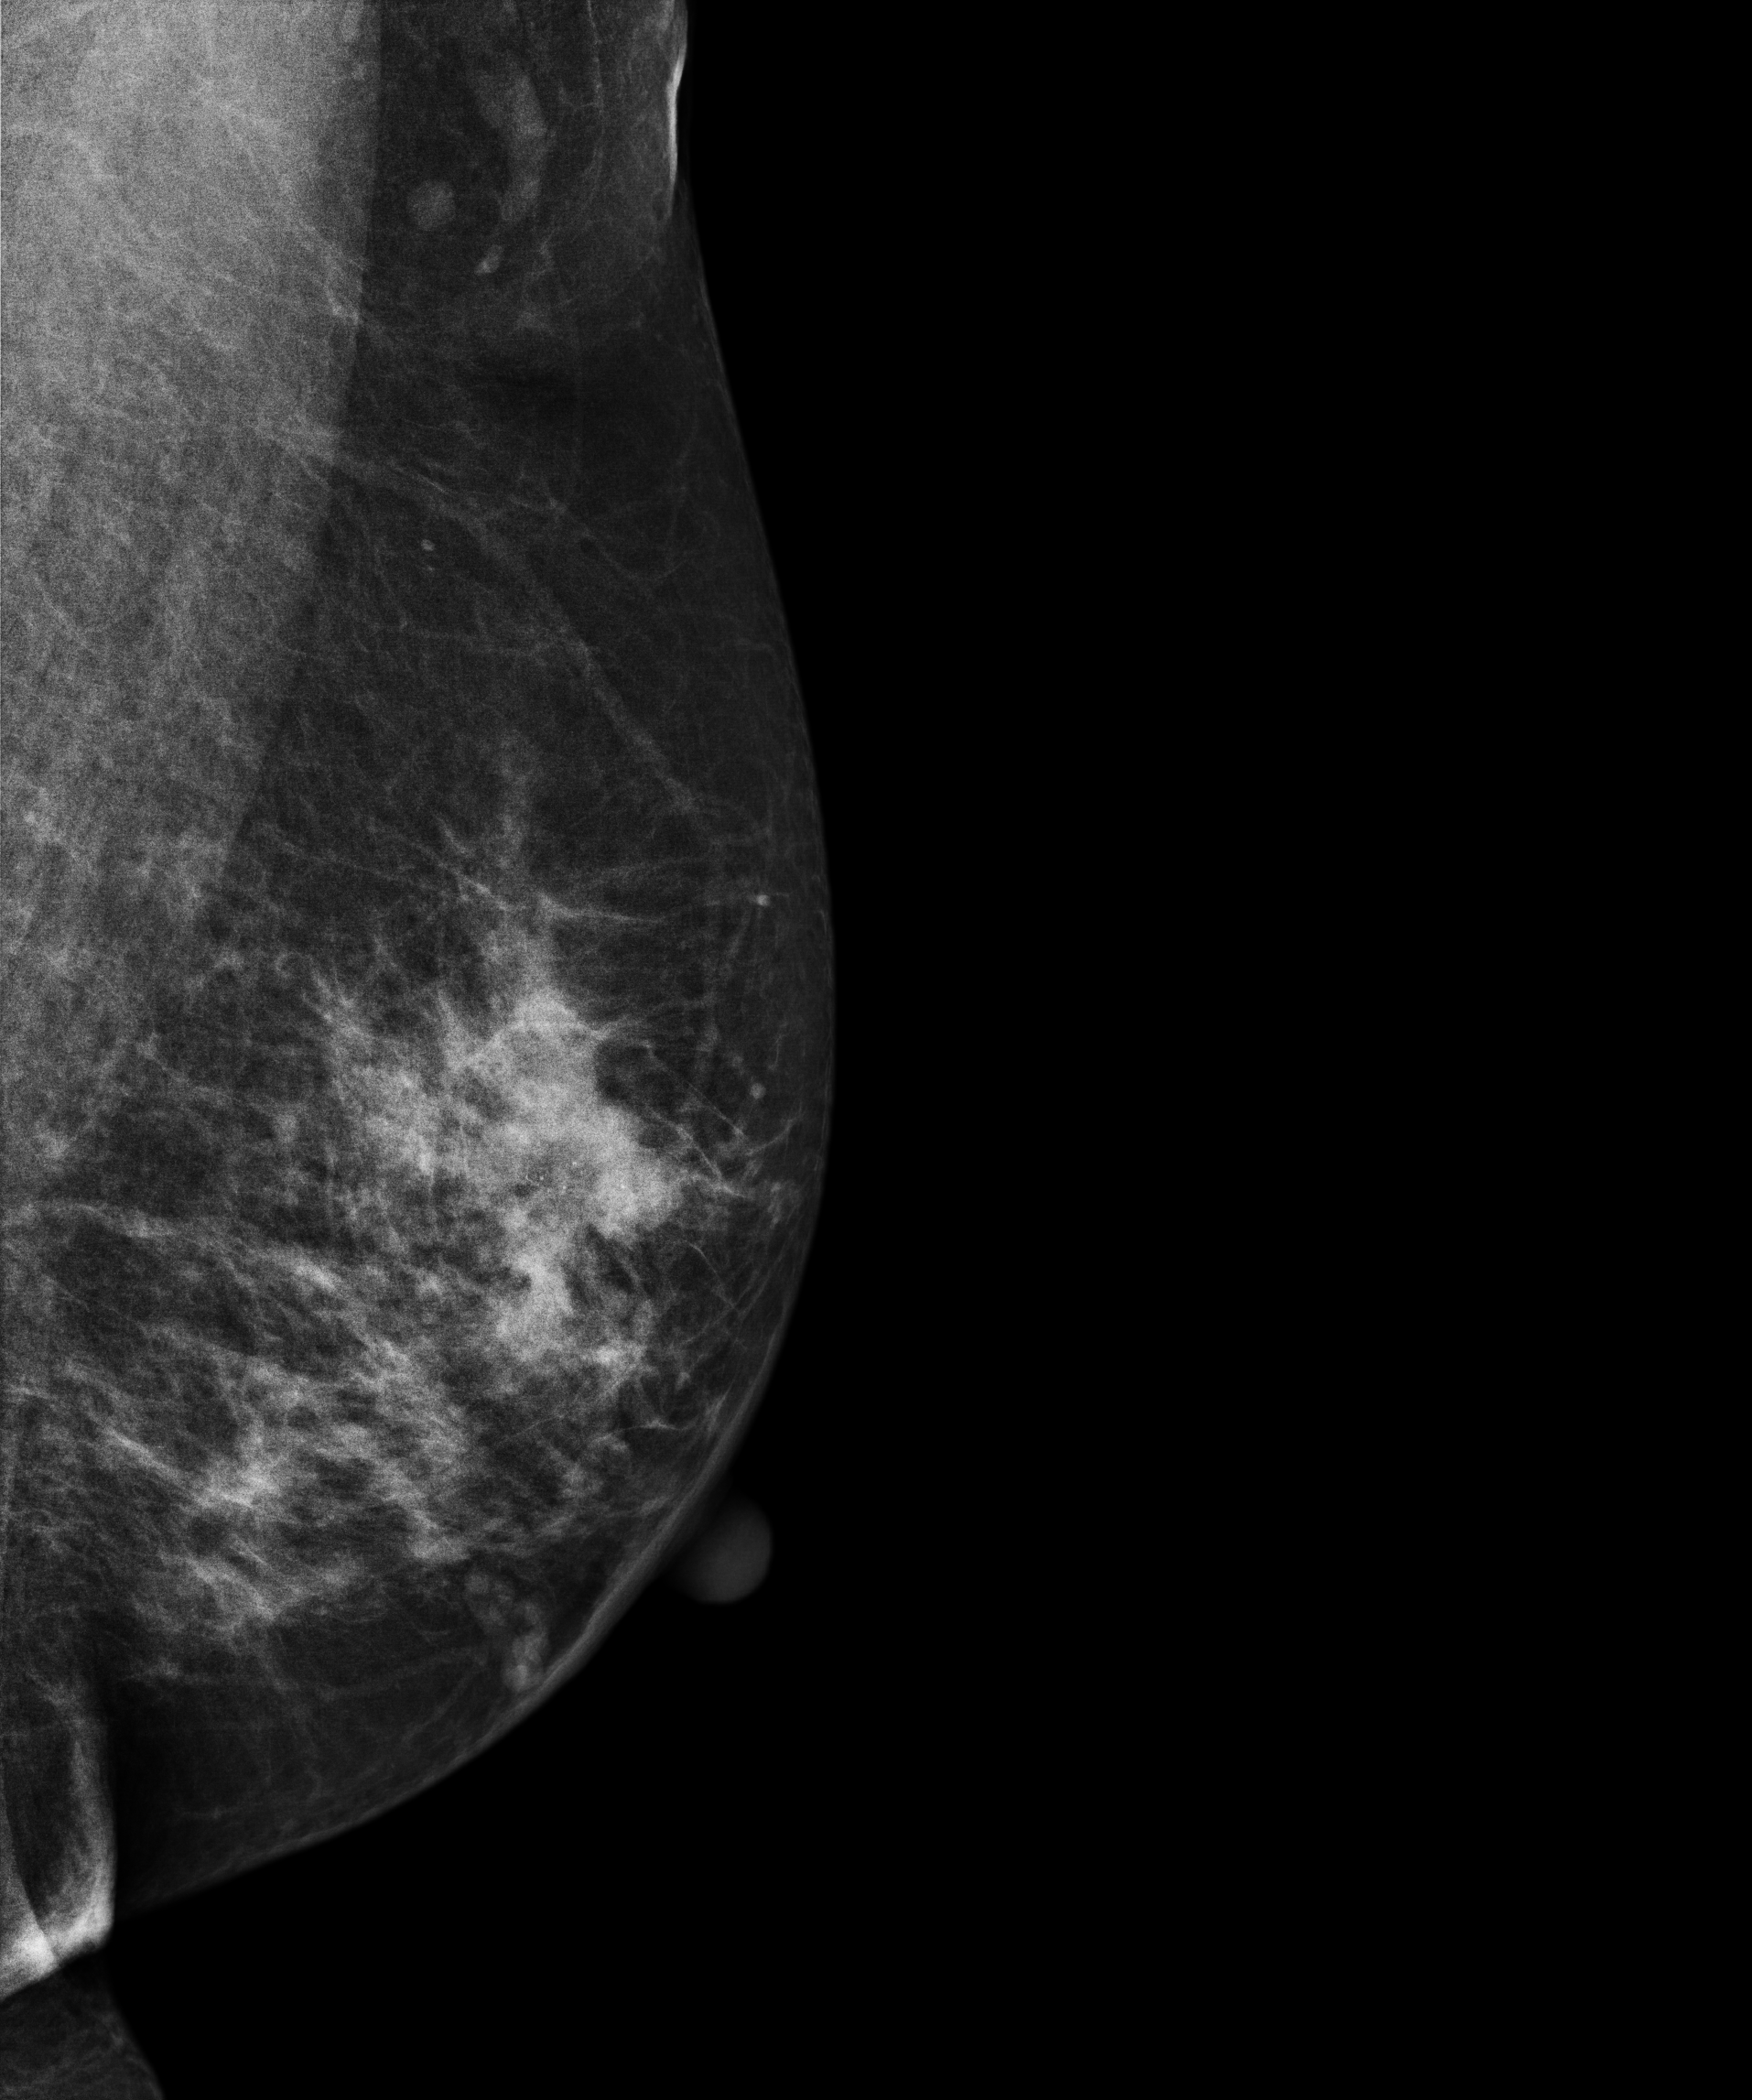
Medio-lateral oblique mammogram of the left breast. 66-year-old patient.
This breast has a mass and calcifications, biopsy-proven malignant. Molecular subtype: triple-negative.